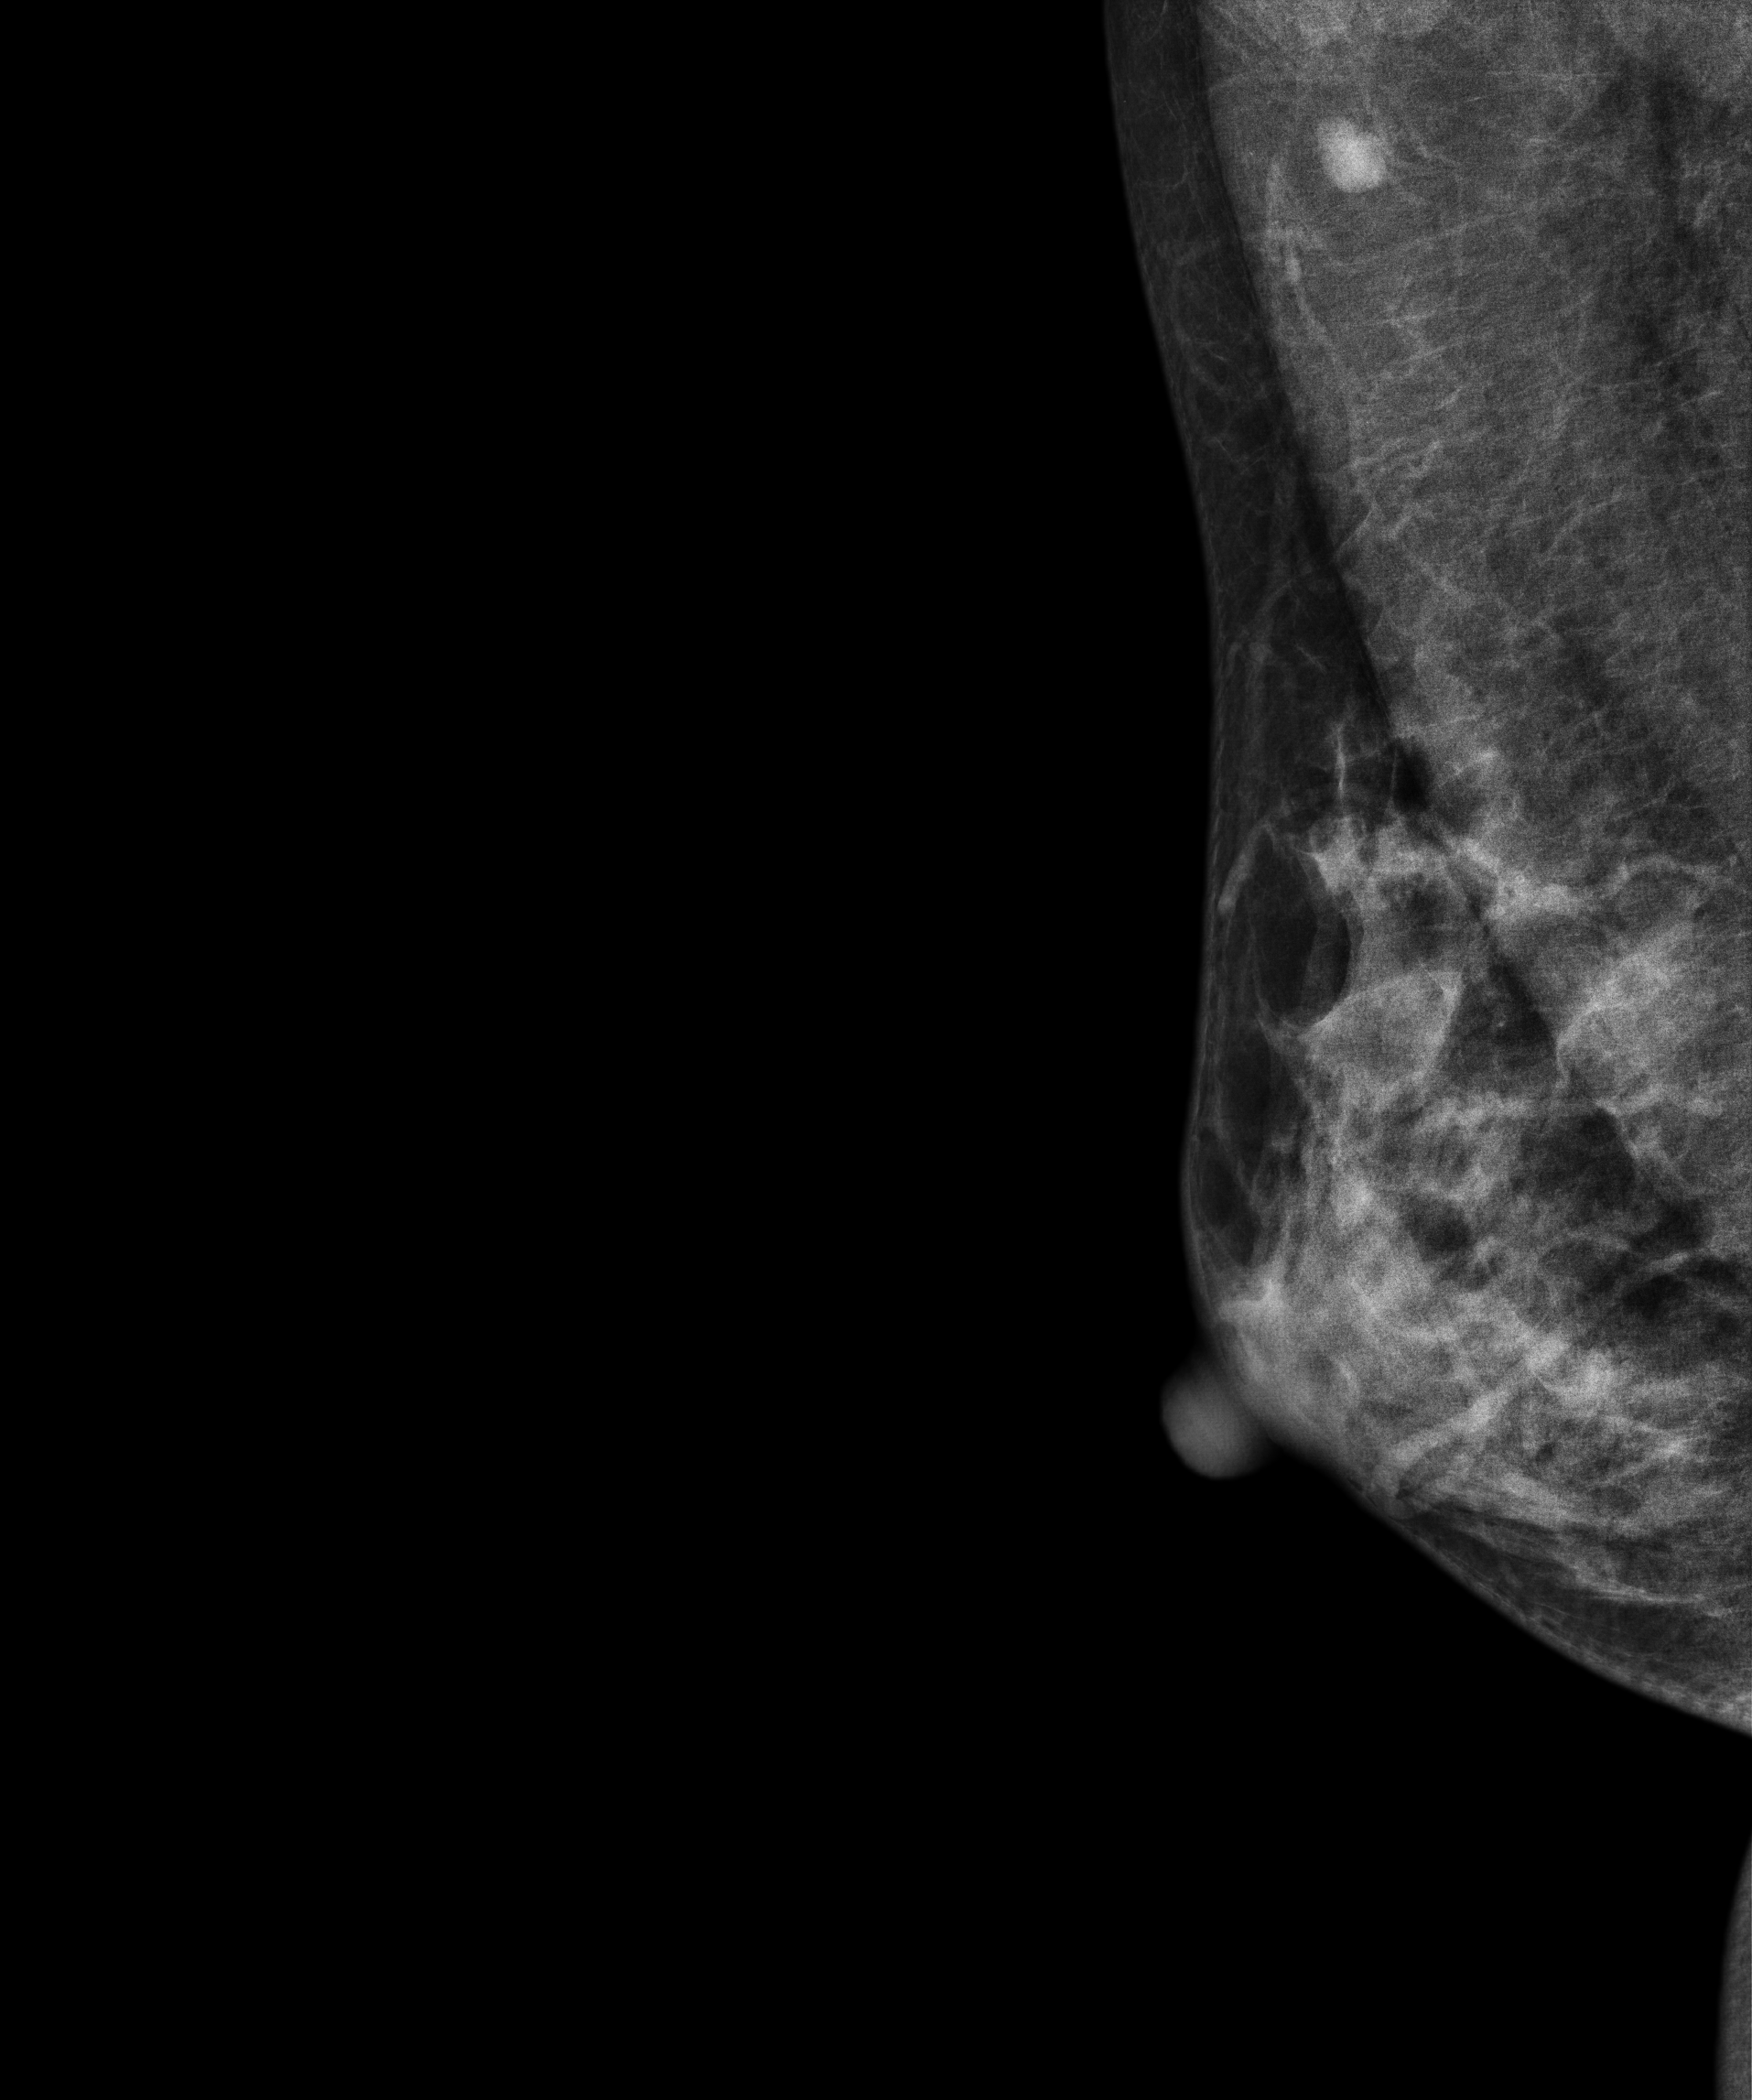
Digital mammography. Right breast, MLO projection. Patient age 35.
Contralateral breast — no documented abnormality on this side.